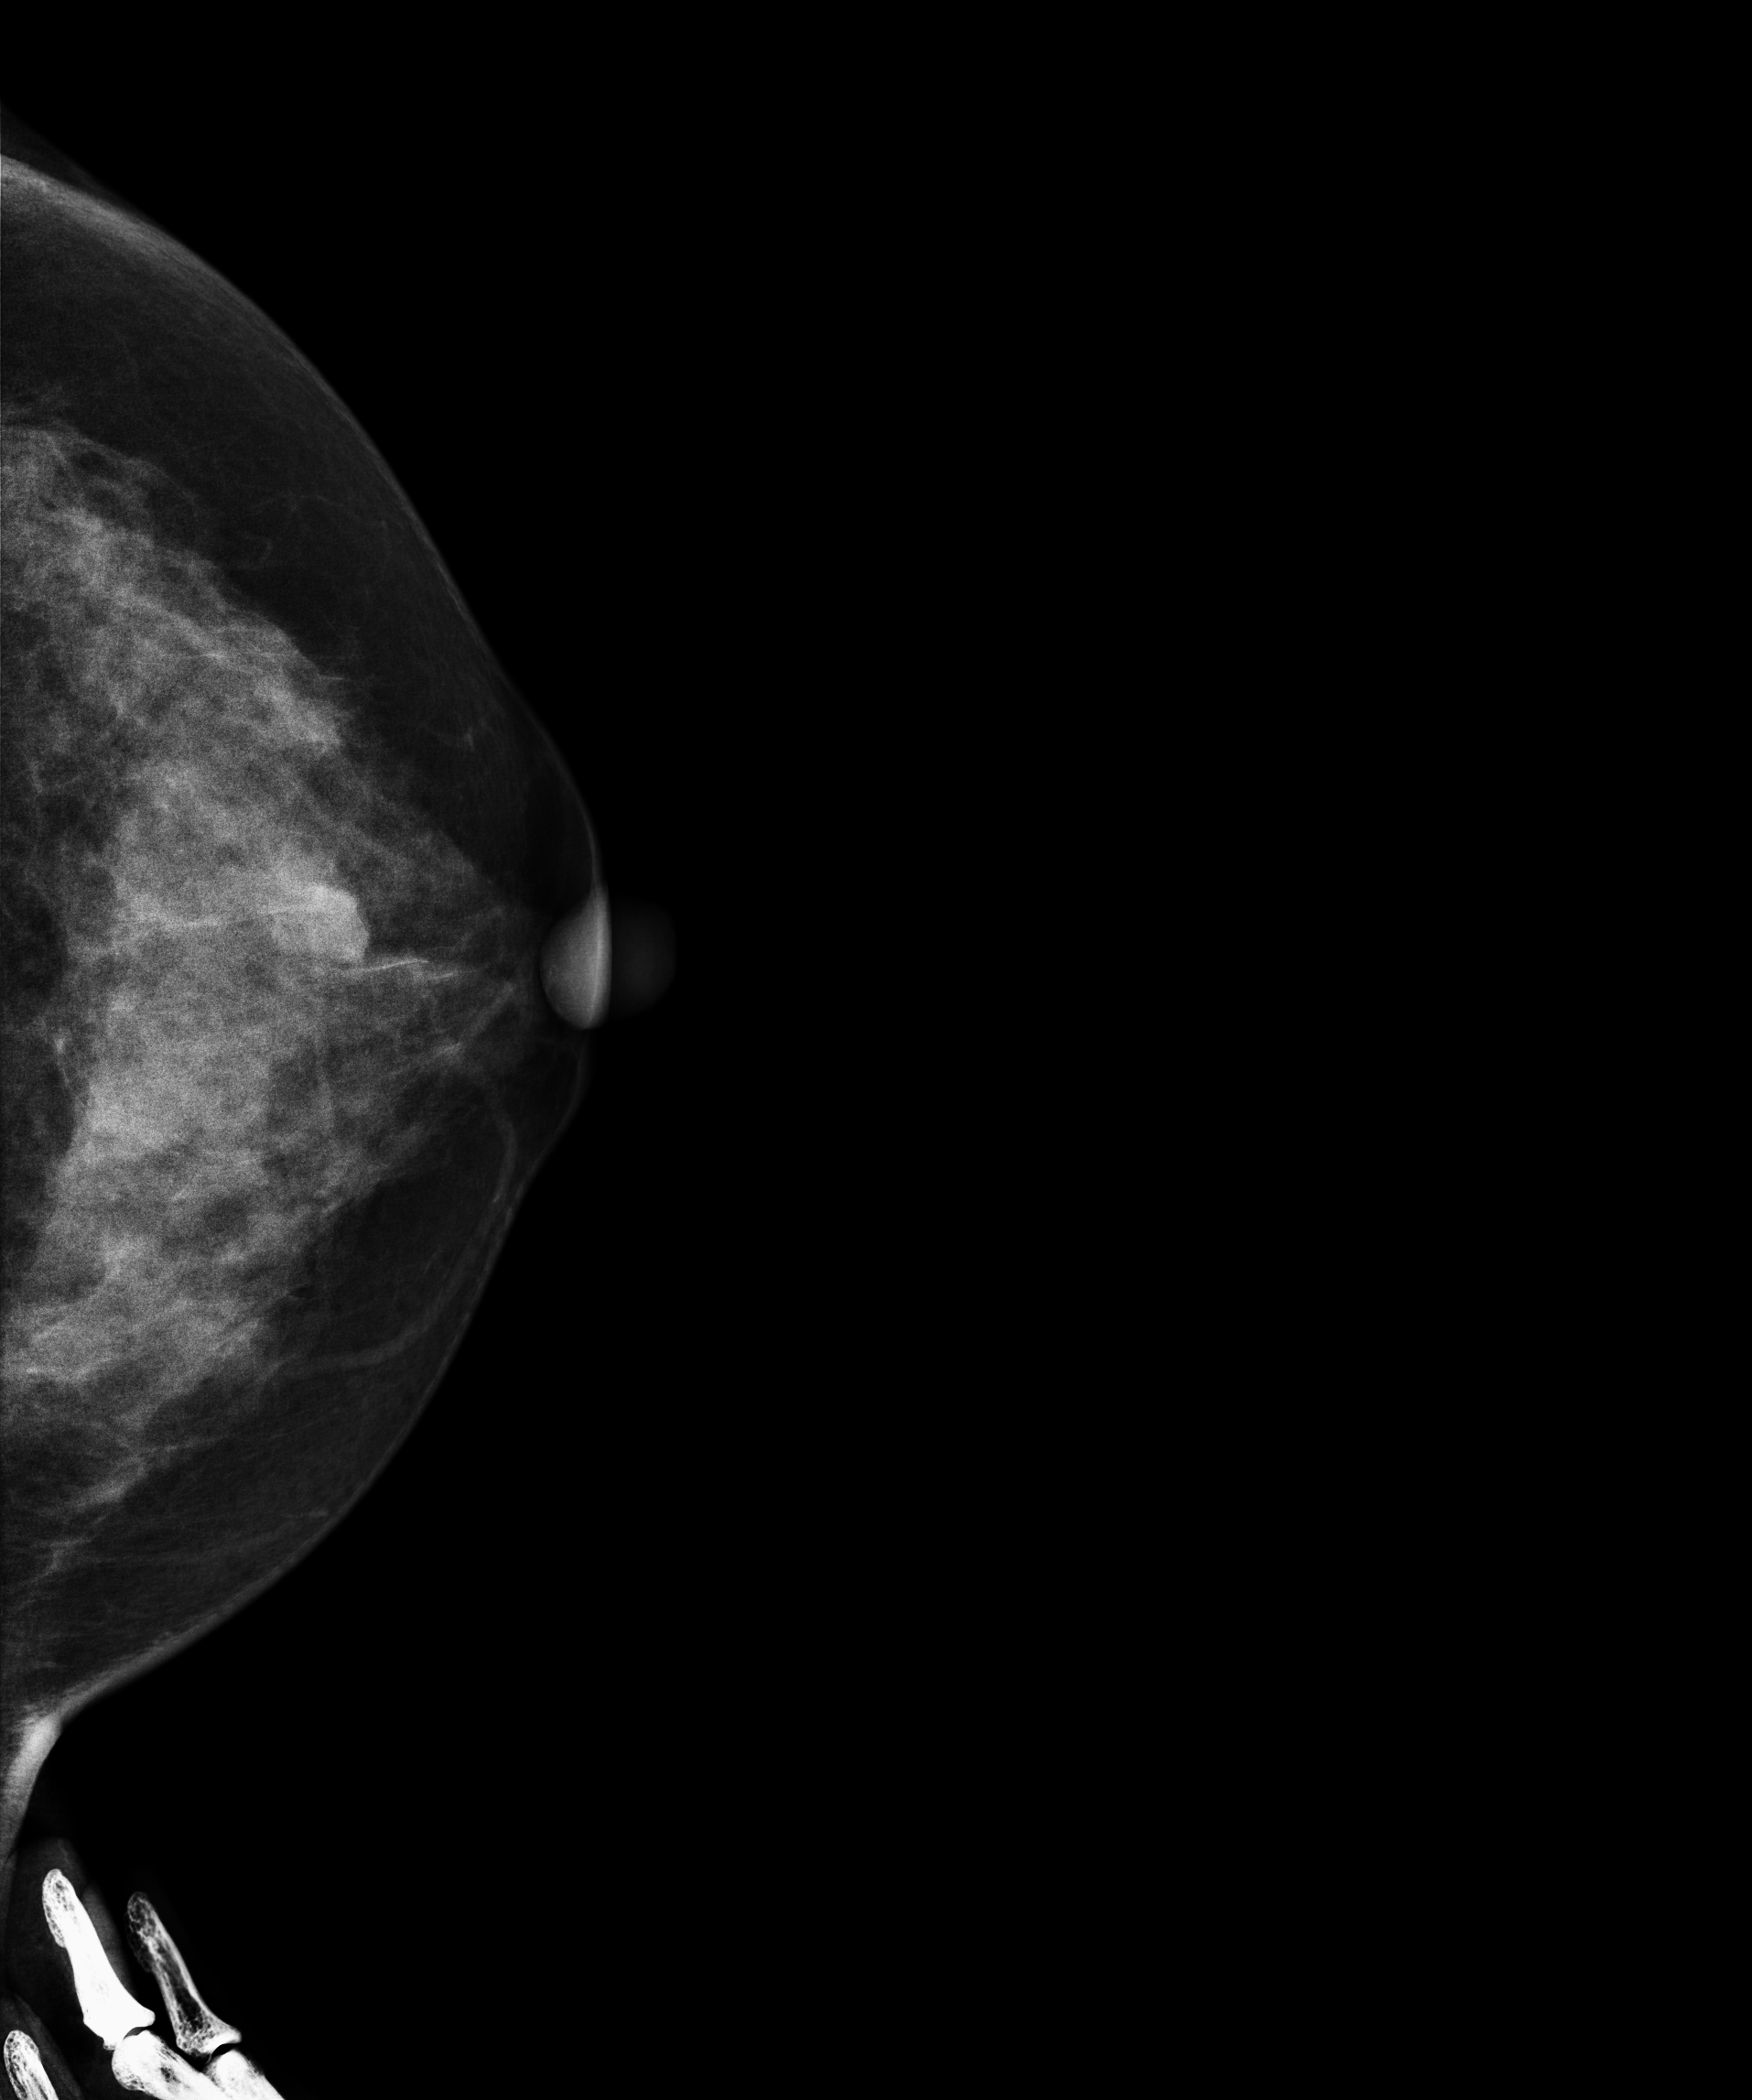
Mammogram, left breast, cranio-caudal view. Patient age 39.
Contralateral breast — no documented abnormality on this side.